Mammogram, left breast, medio-lateral oblique view. Patient age 60.
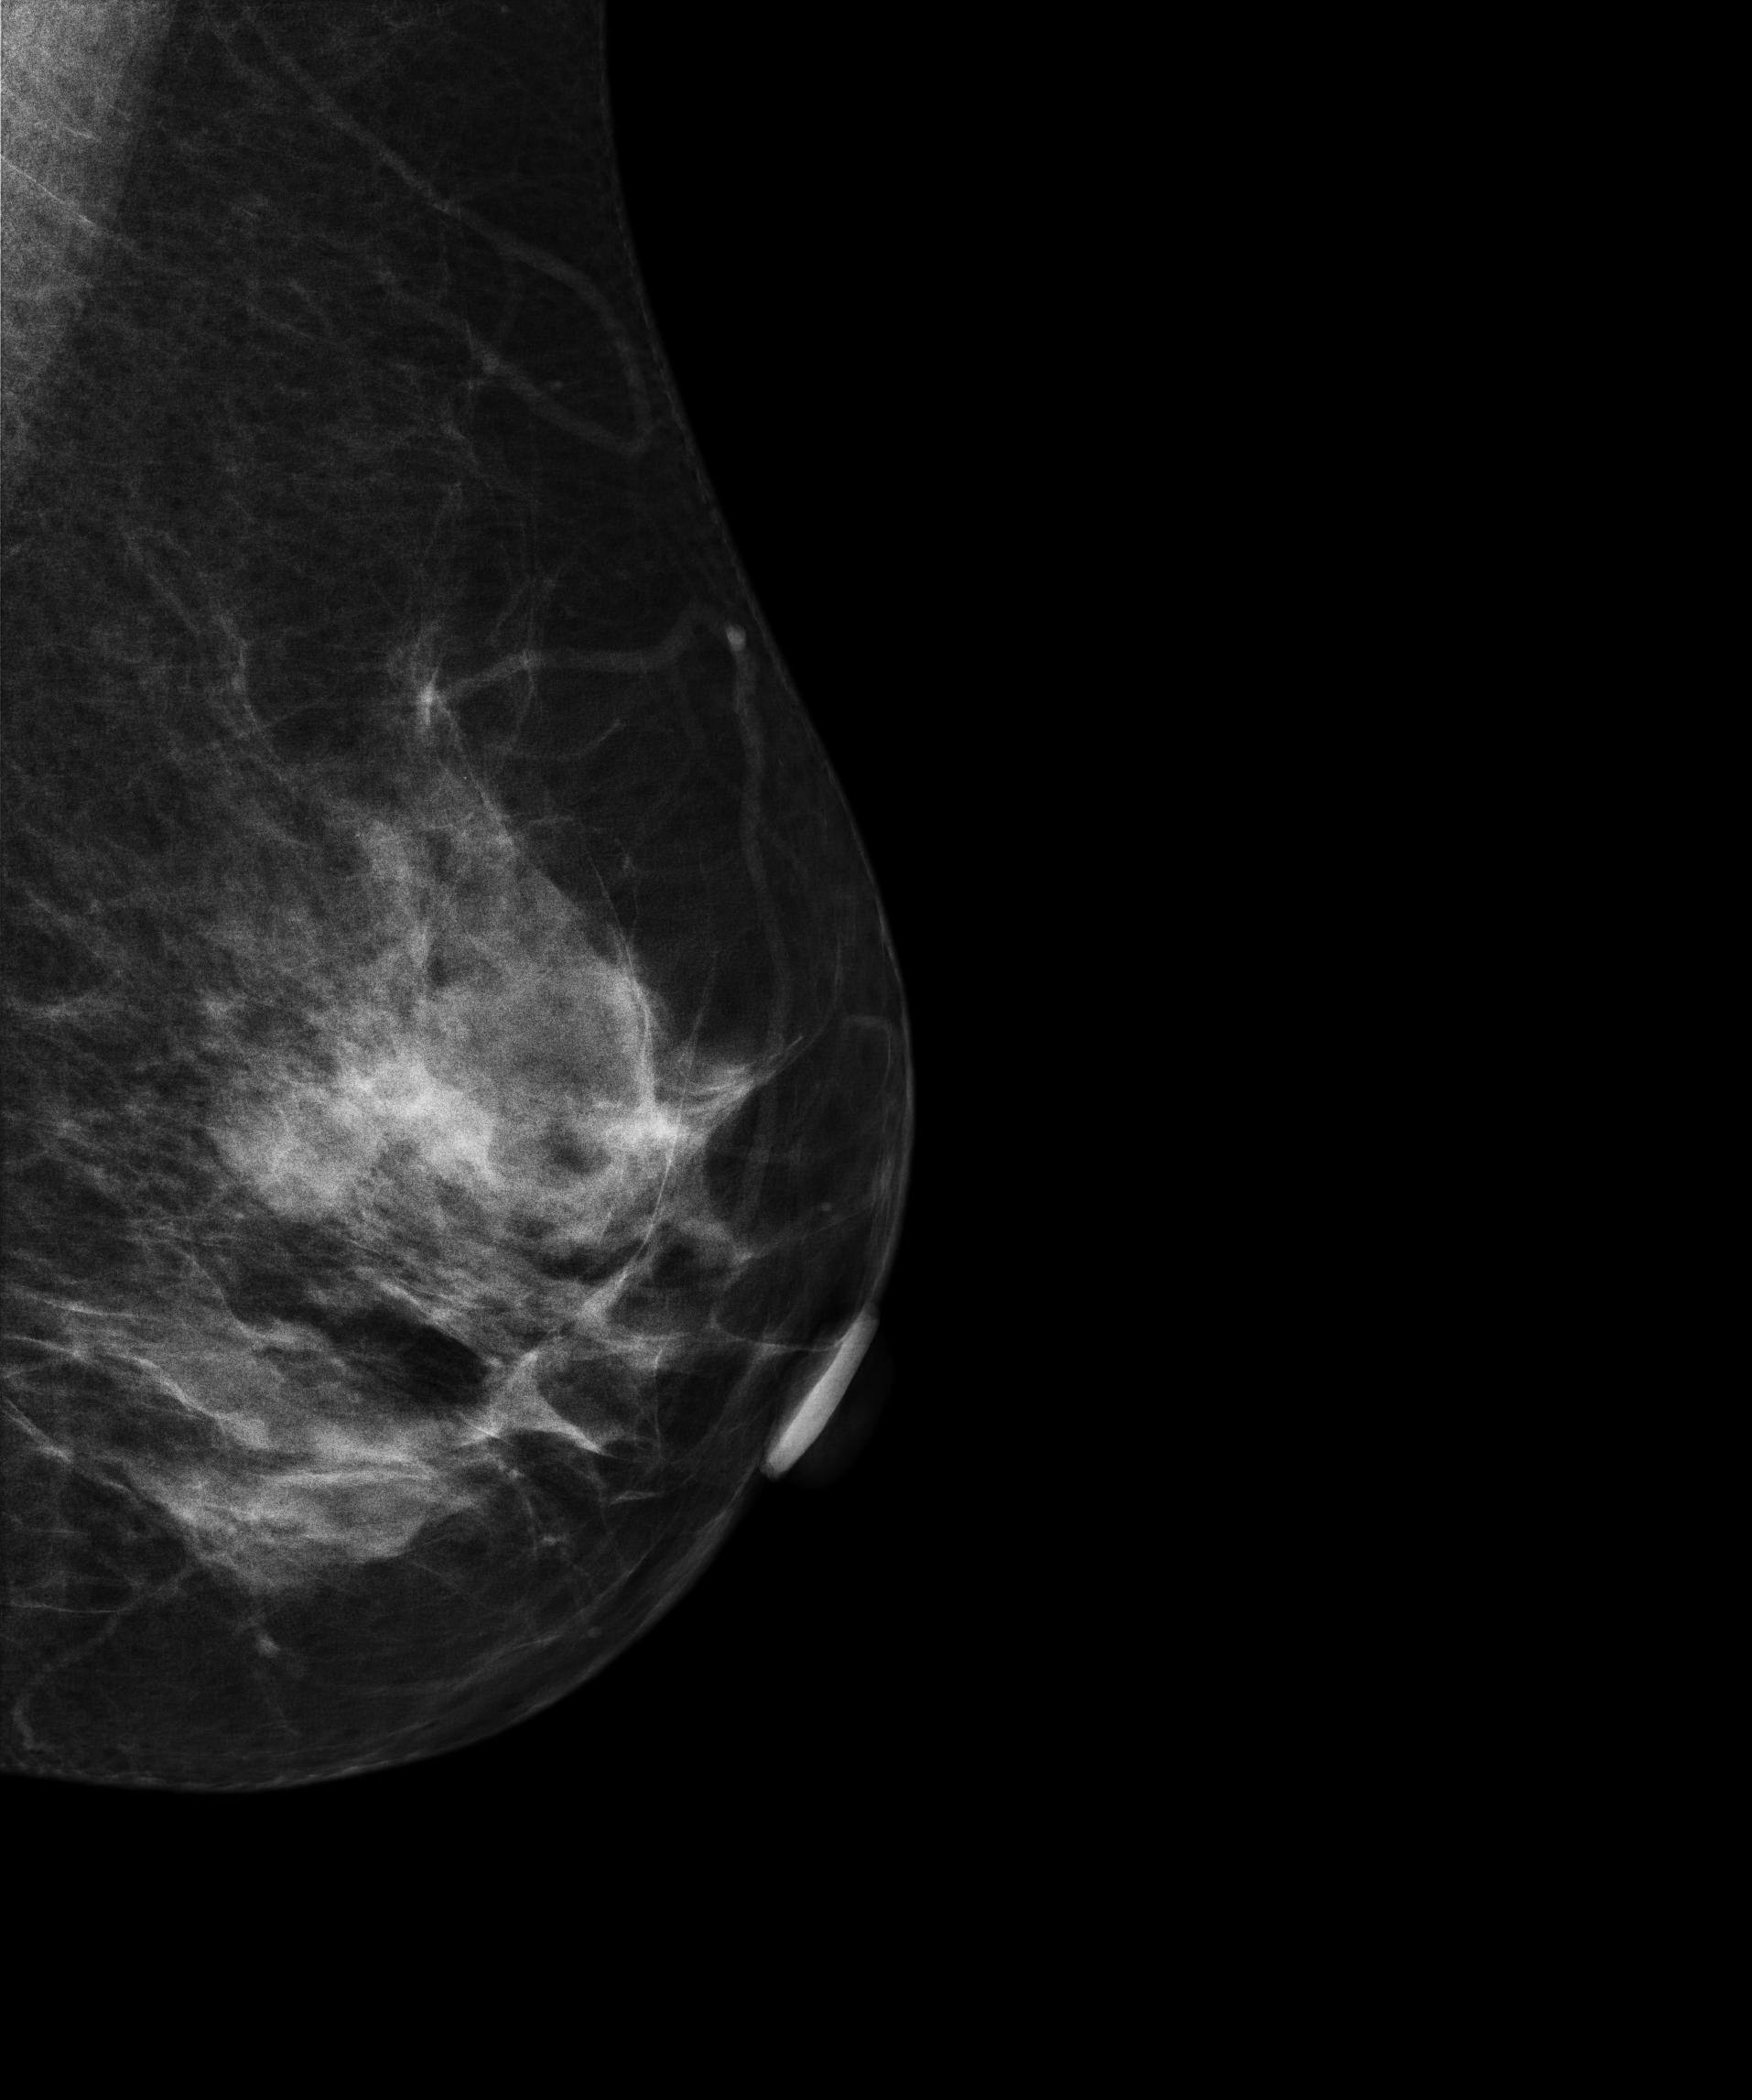
This breast has a mass, pathology-confirmed malignant.